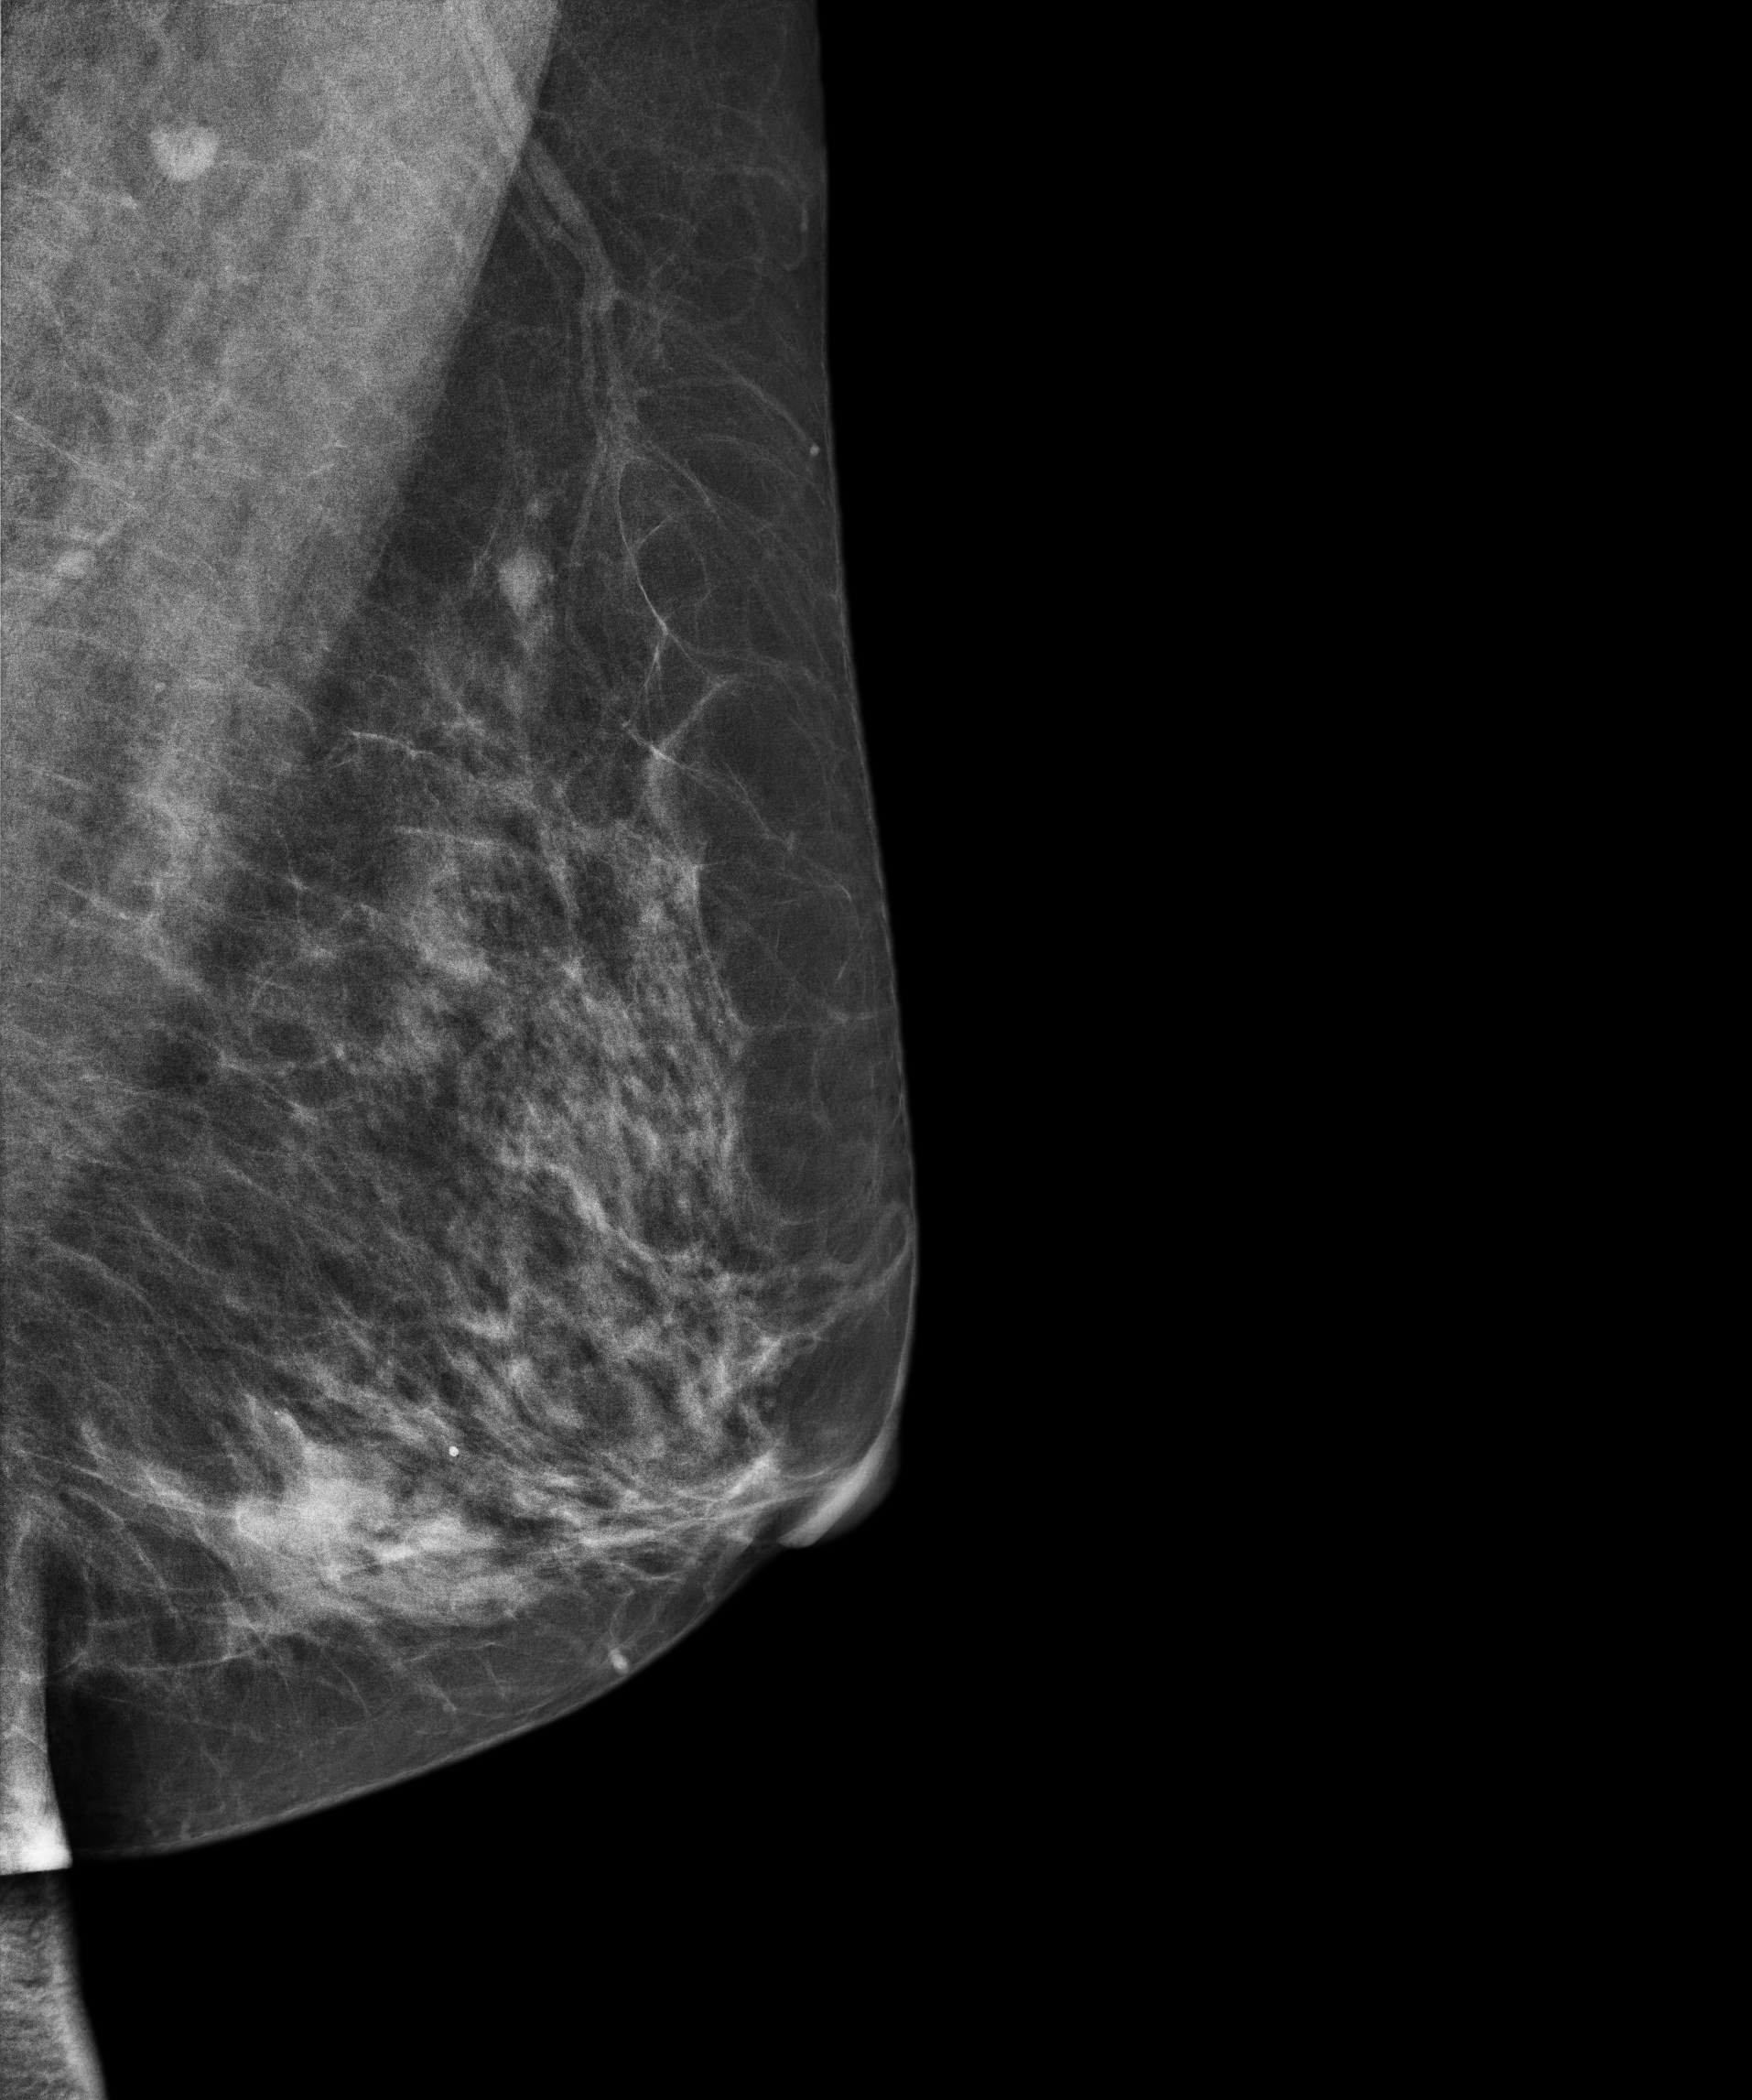
Left-breast mammogram, medio-lateral oblique. 65-year-old patient.
This breast has a mass, histologically confirmed malignant.